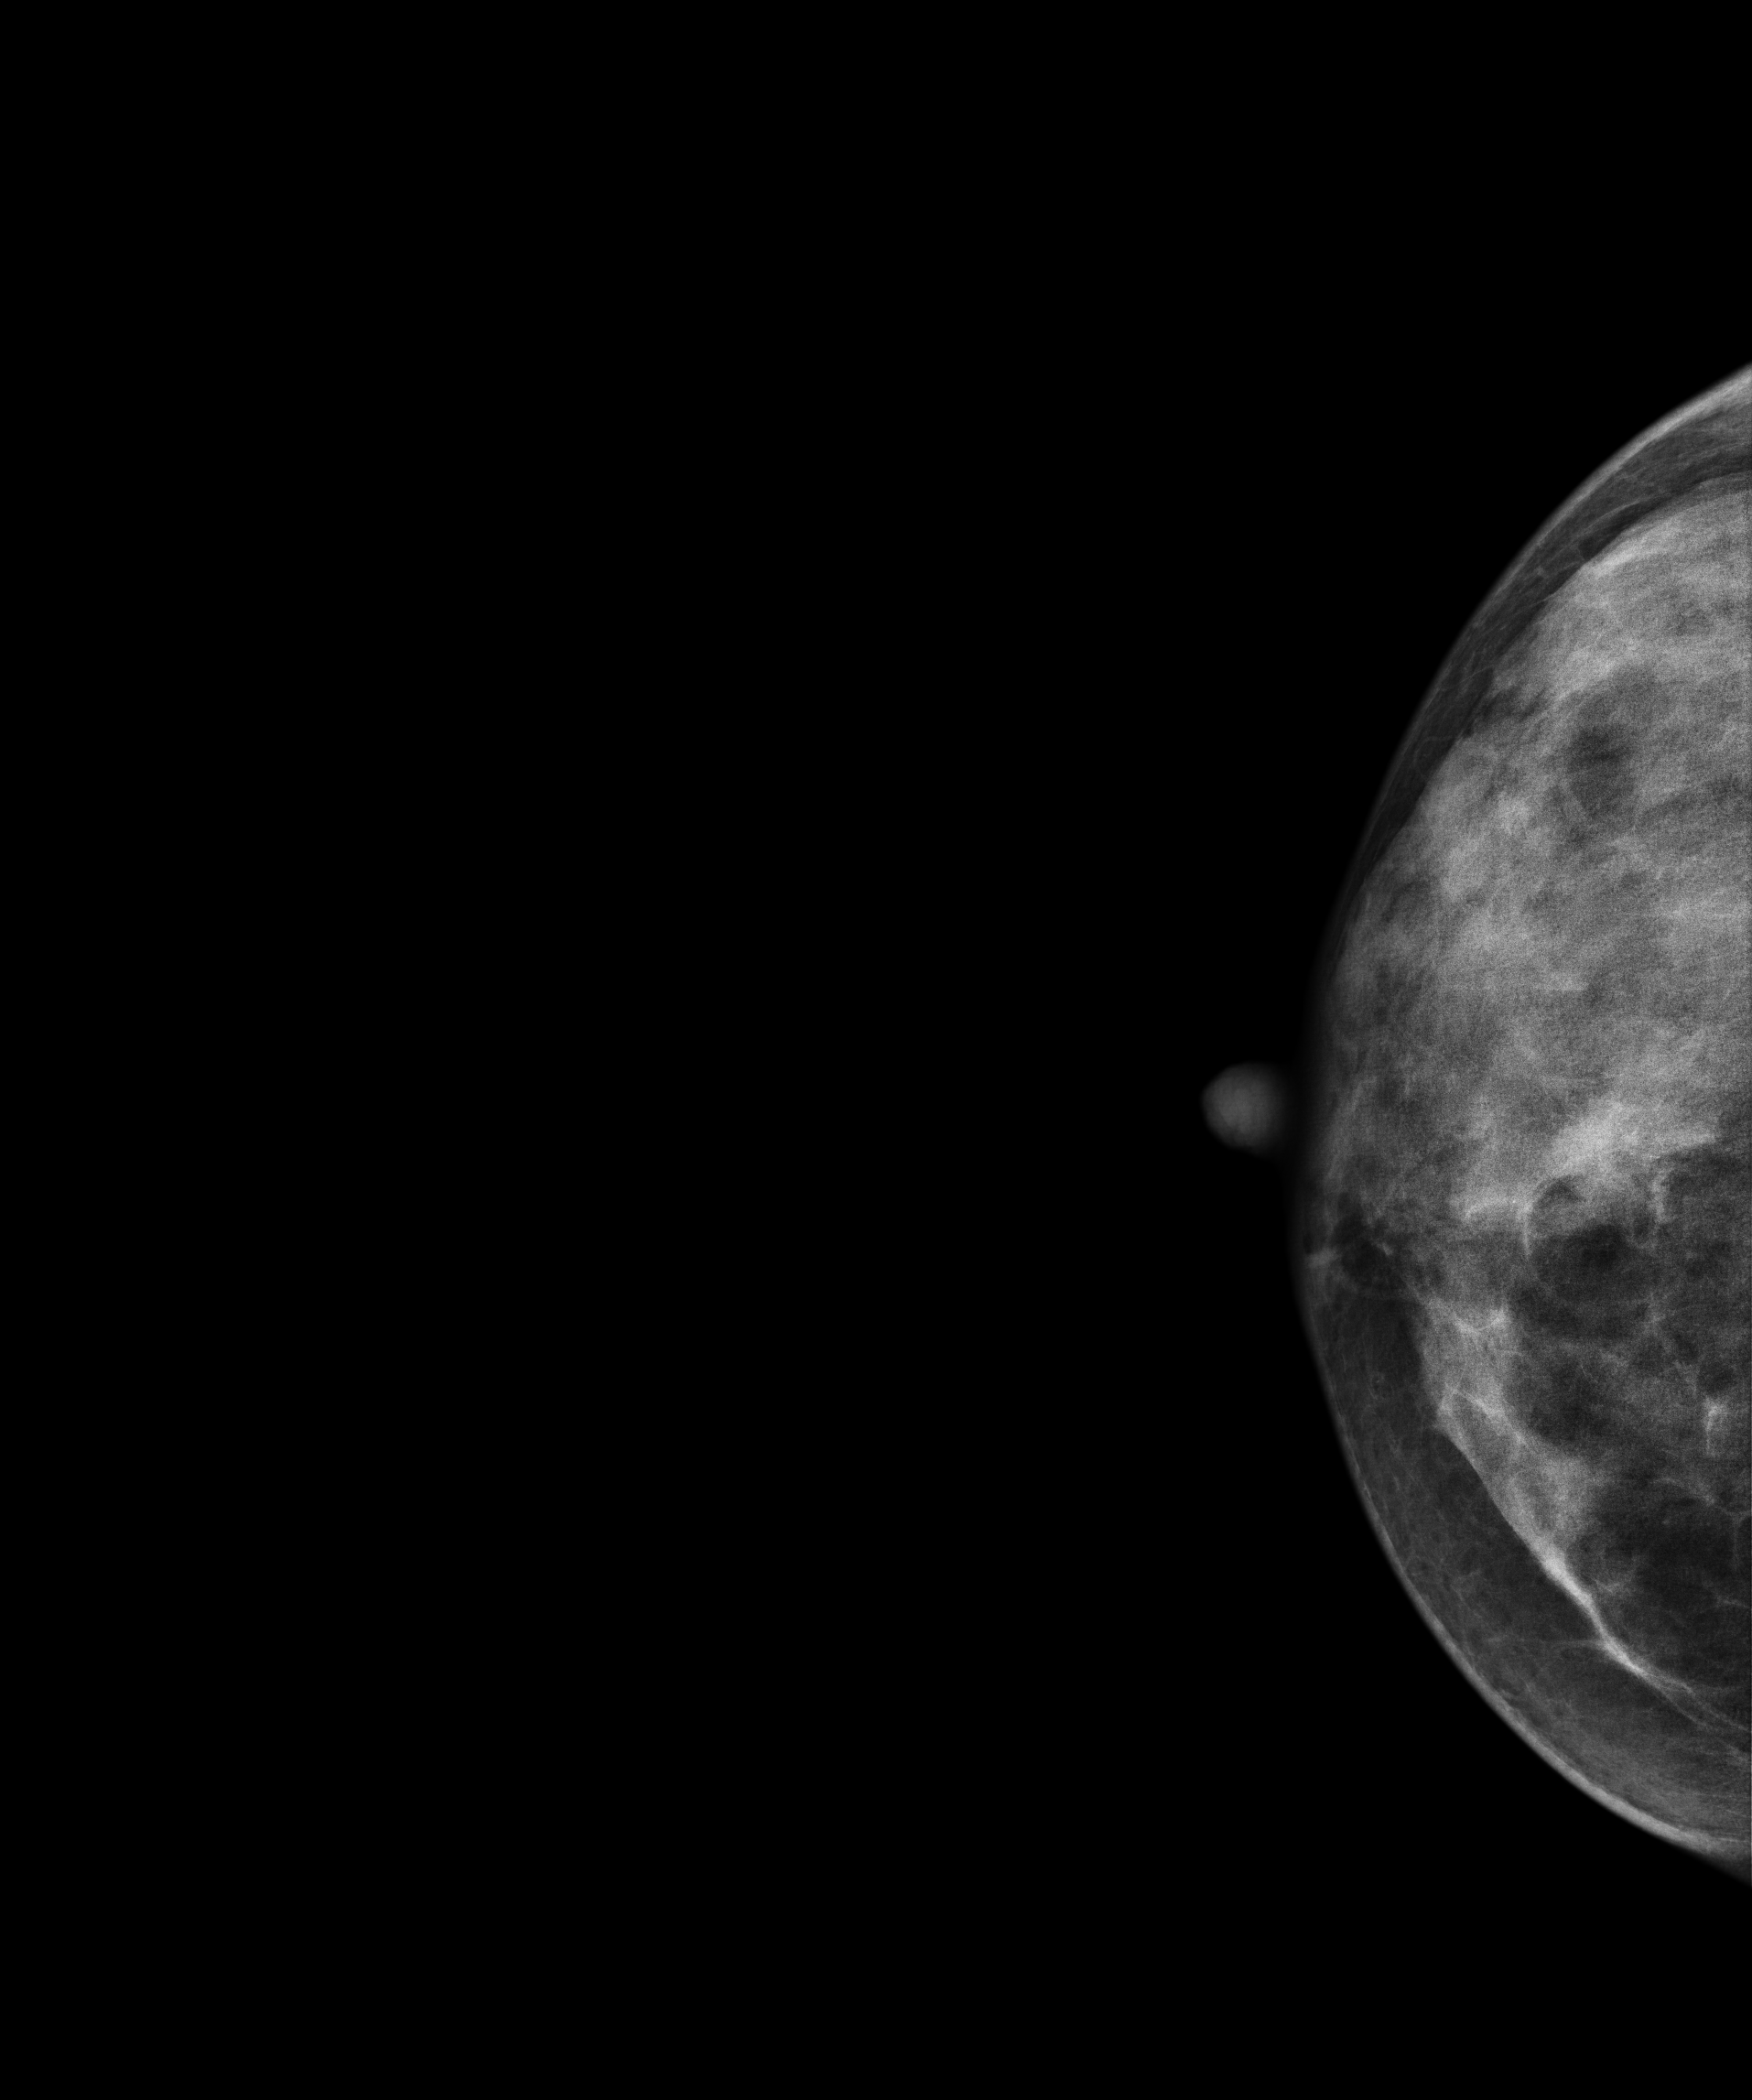
Digital mammography. Right breast, CC projection. 41 y/o patient.
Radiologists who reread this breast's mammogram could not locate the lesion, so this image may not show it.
This breast has a mass and calcifications, biopsy-proven malignant.